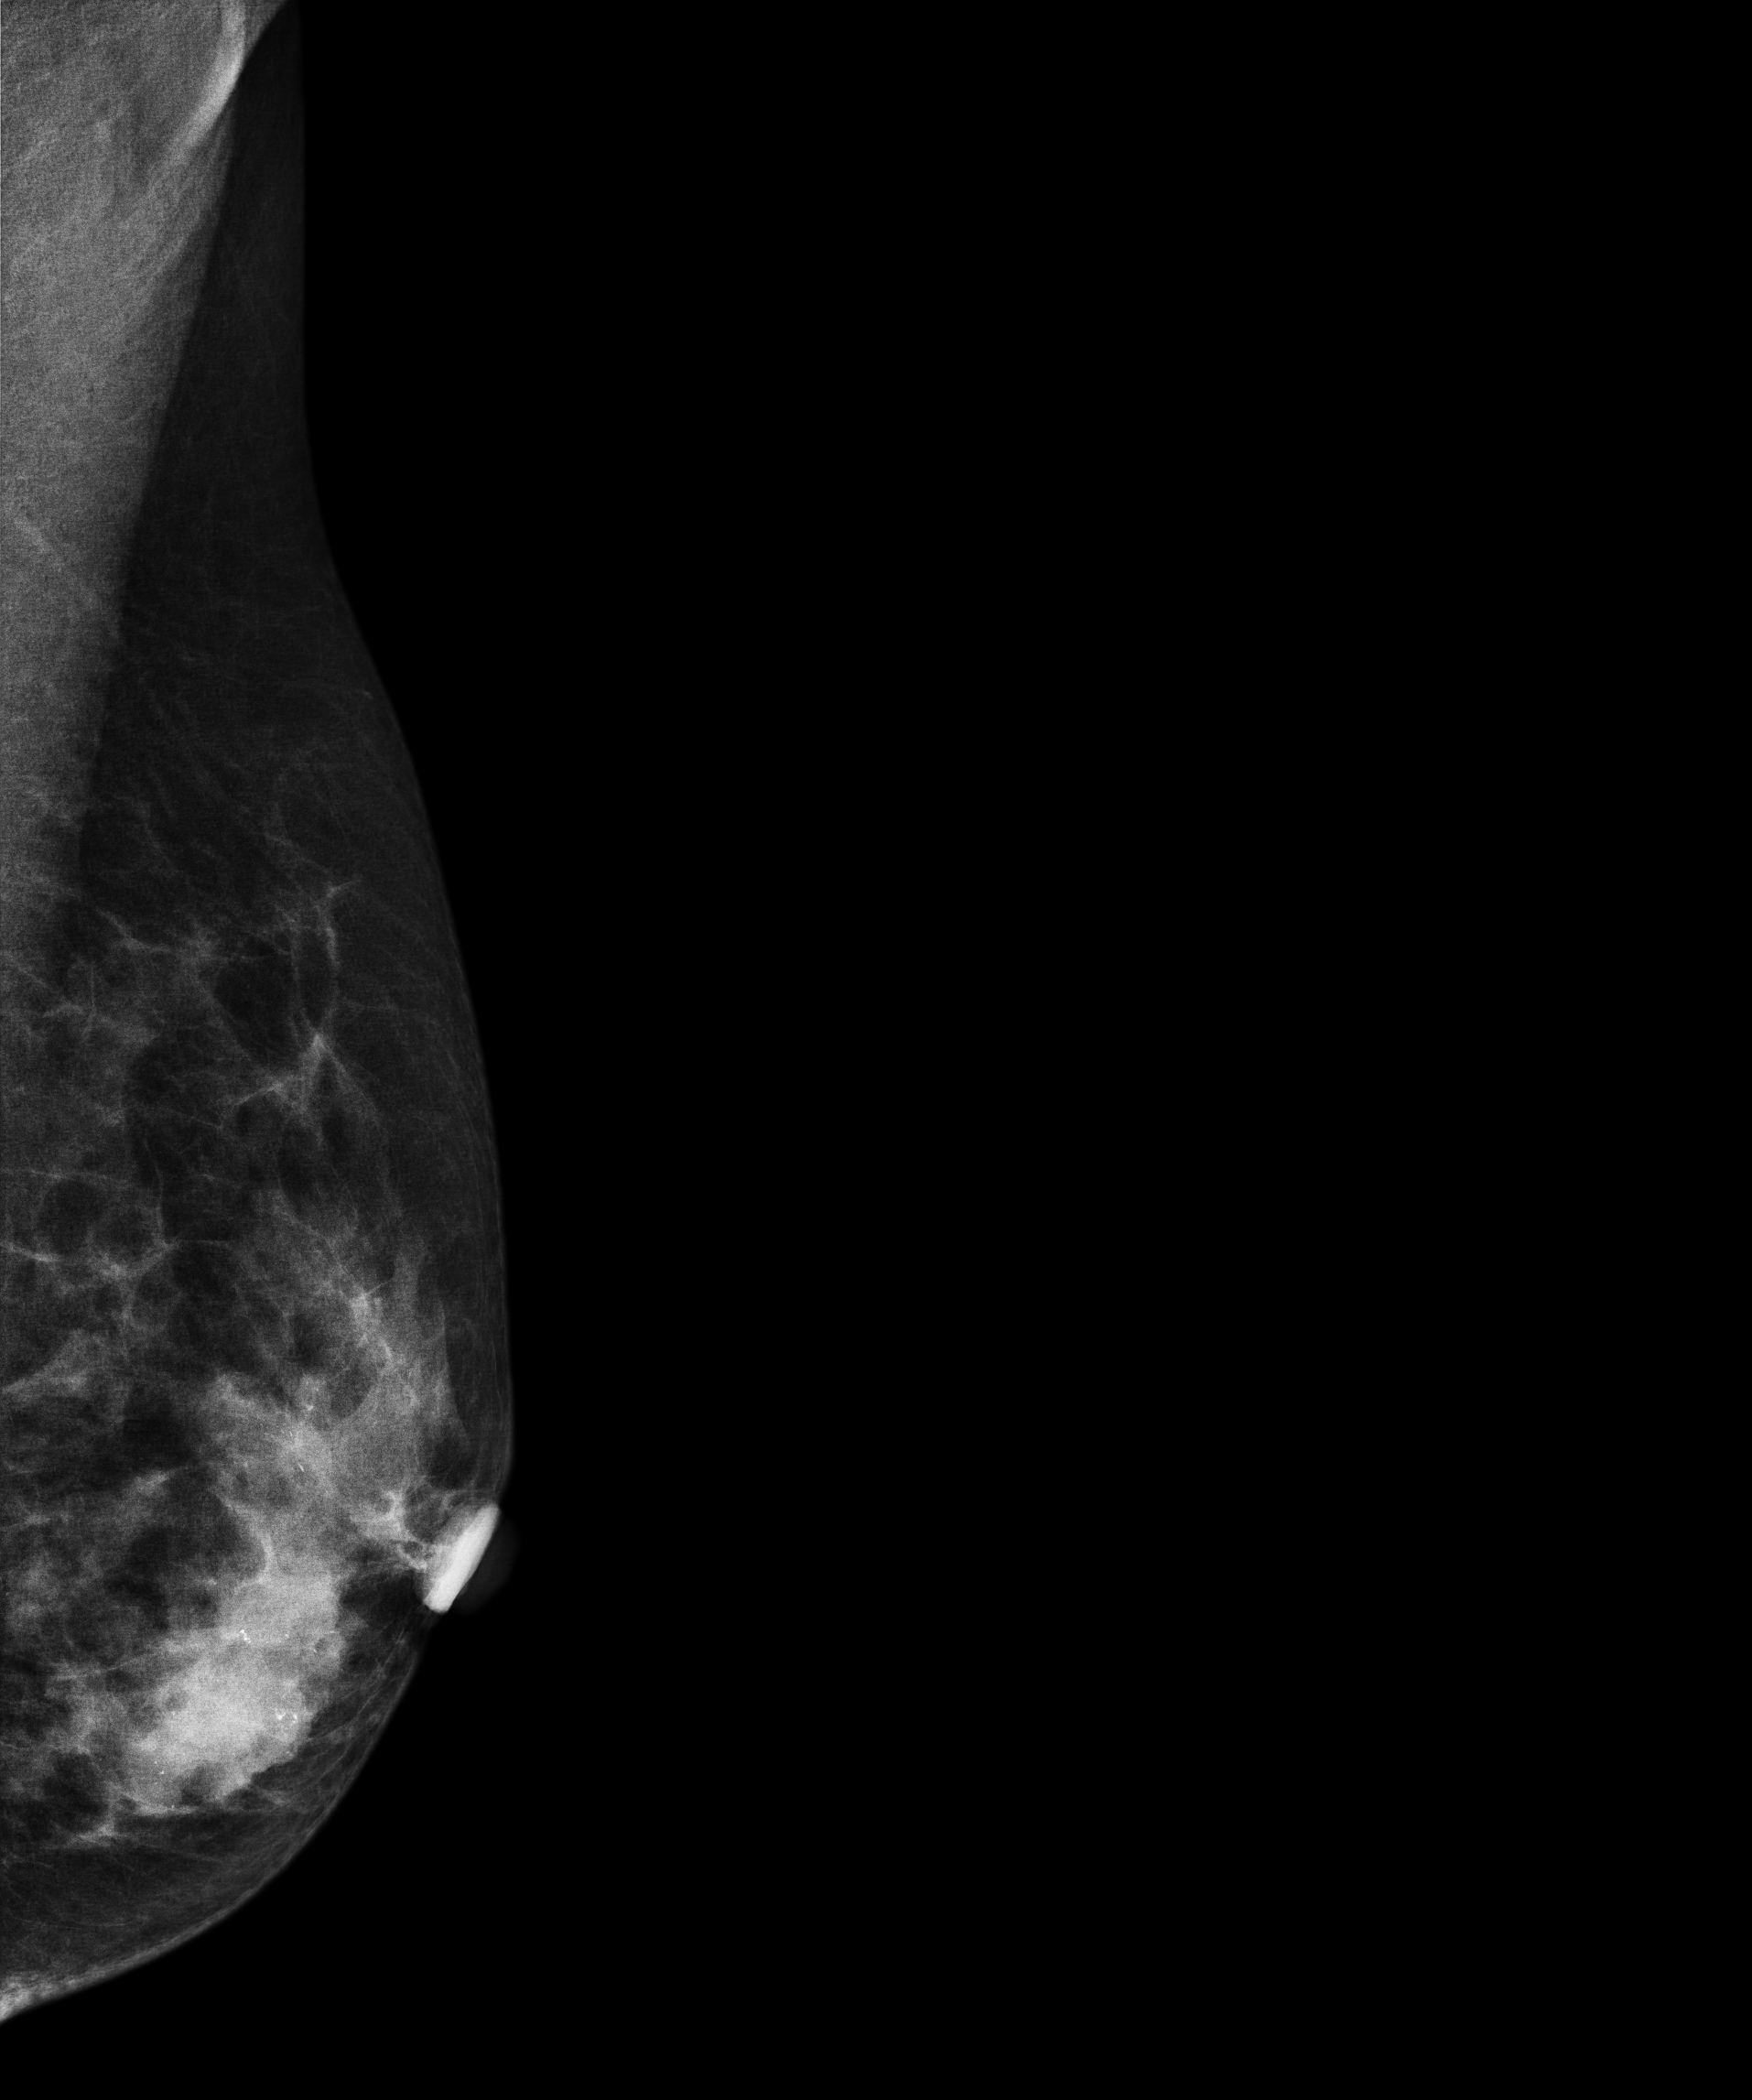
Medio-lateral oblique mammogram of the left breast. 54 y/o patient.
This breast has a mass and calcifications, pathology-confirmed malignant.